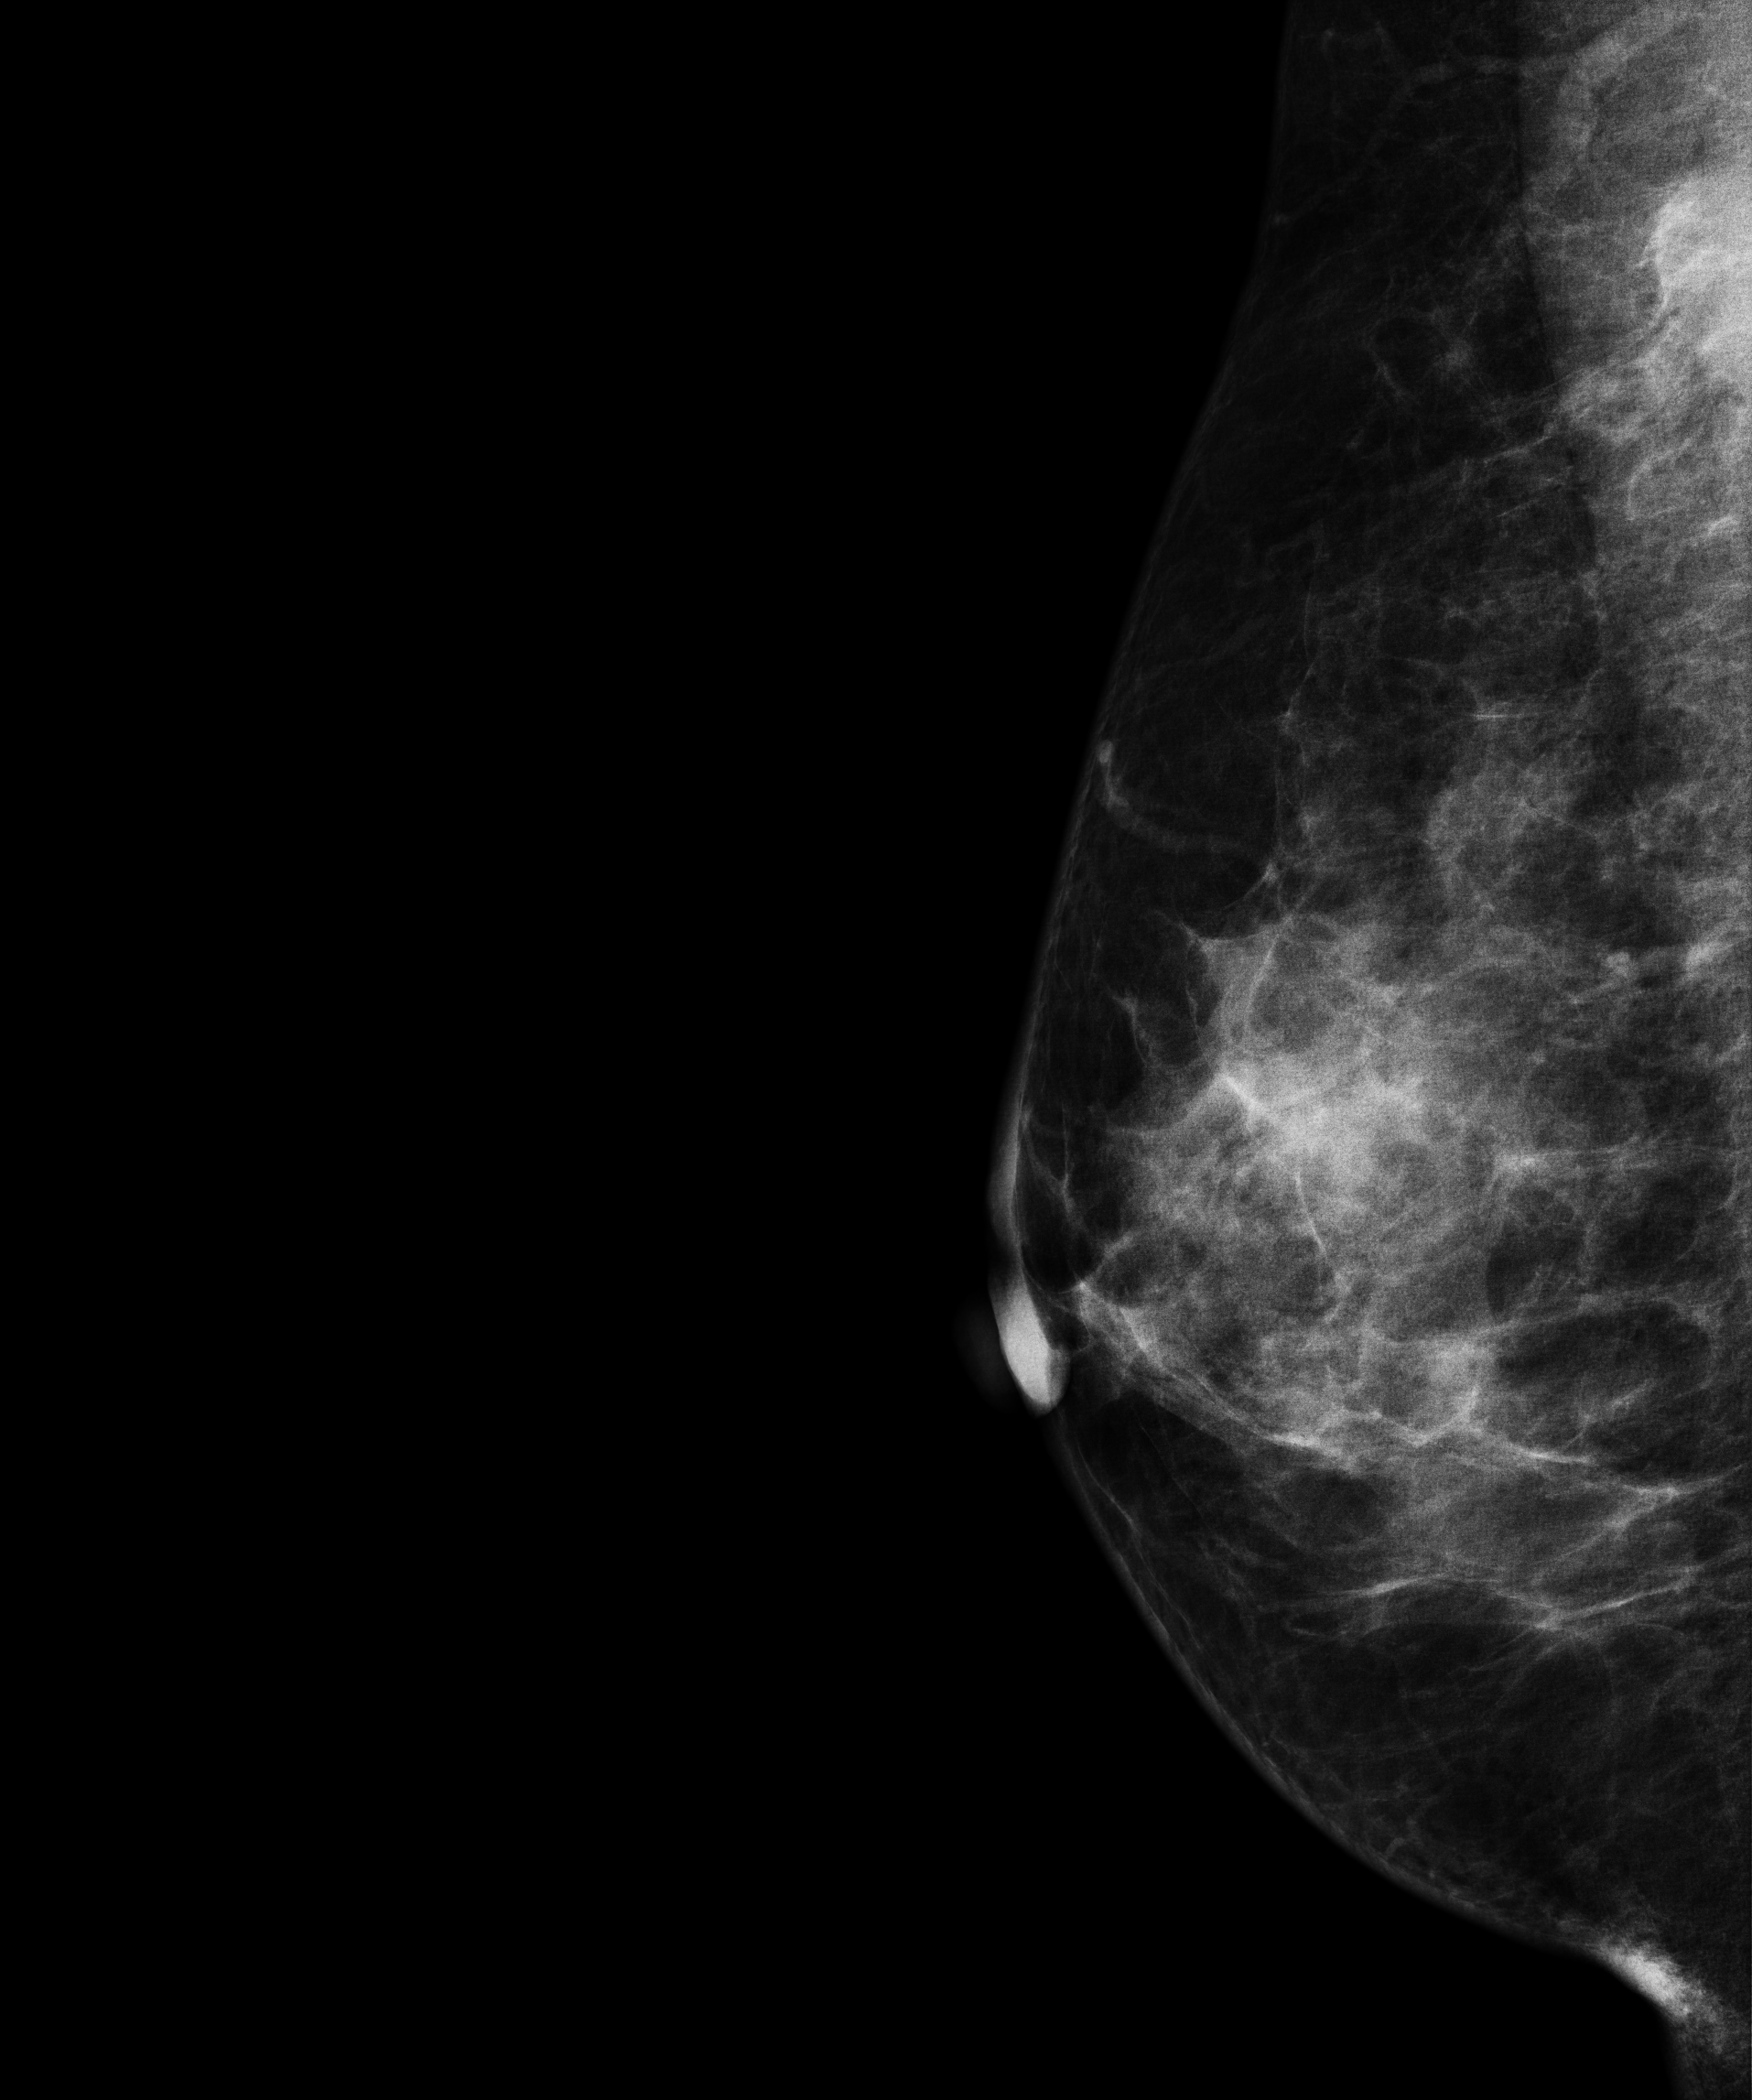
Digital mammography. Right breast, MLO projection. 46 y/o patient.
This breast has a mass, pathology-confirmed malignant. Molecular subtype: triple-negative.